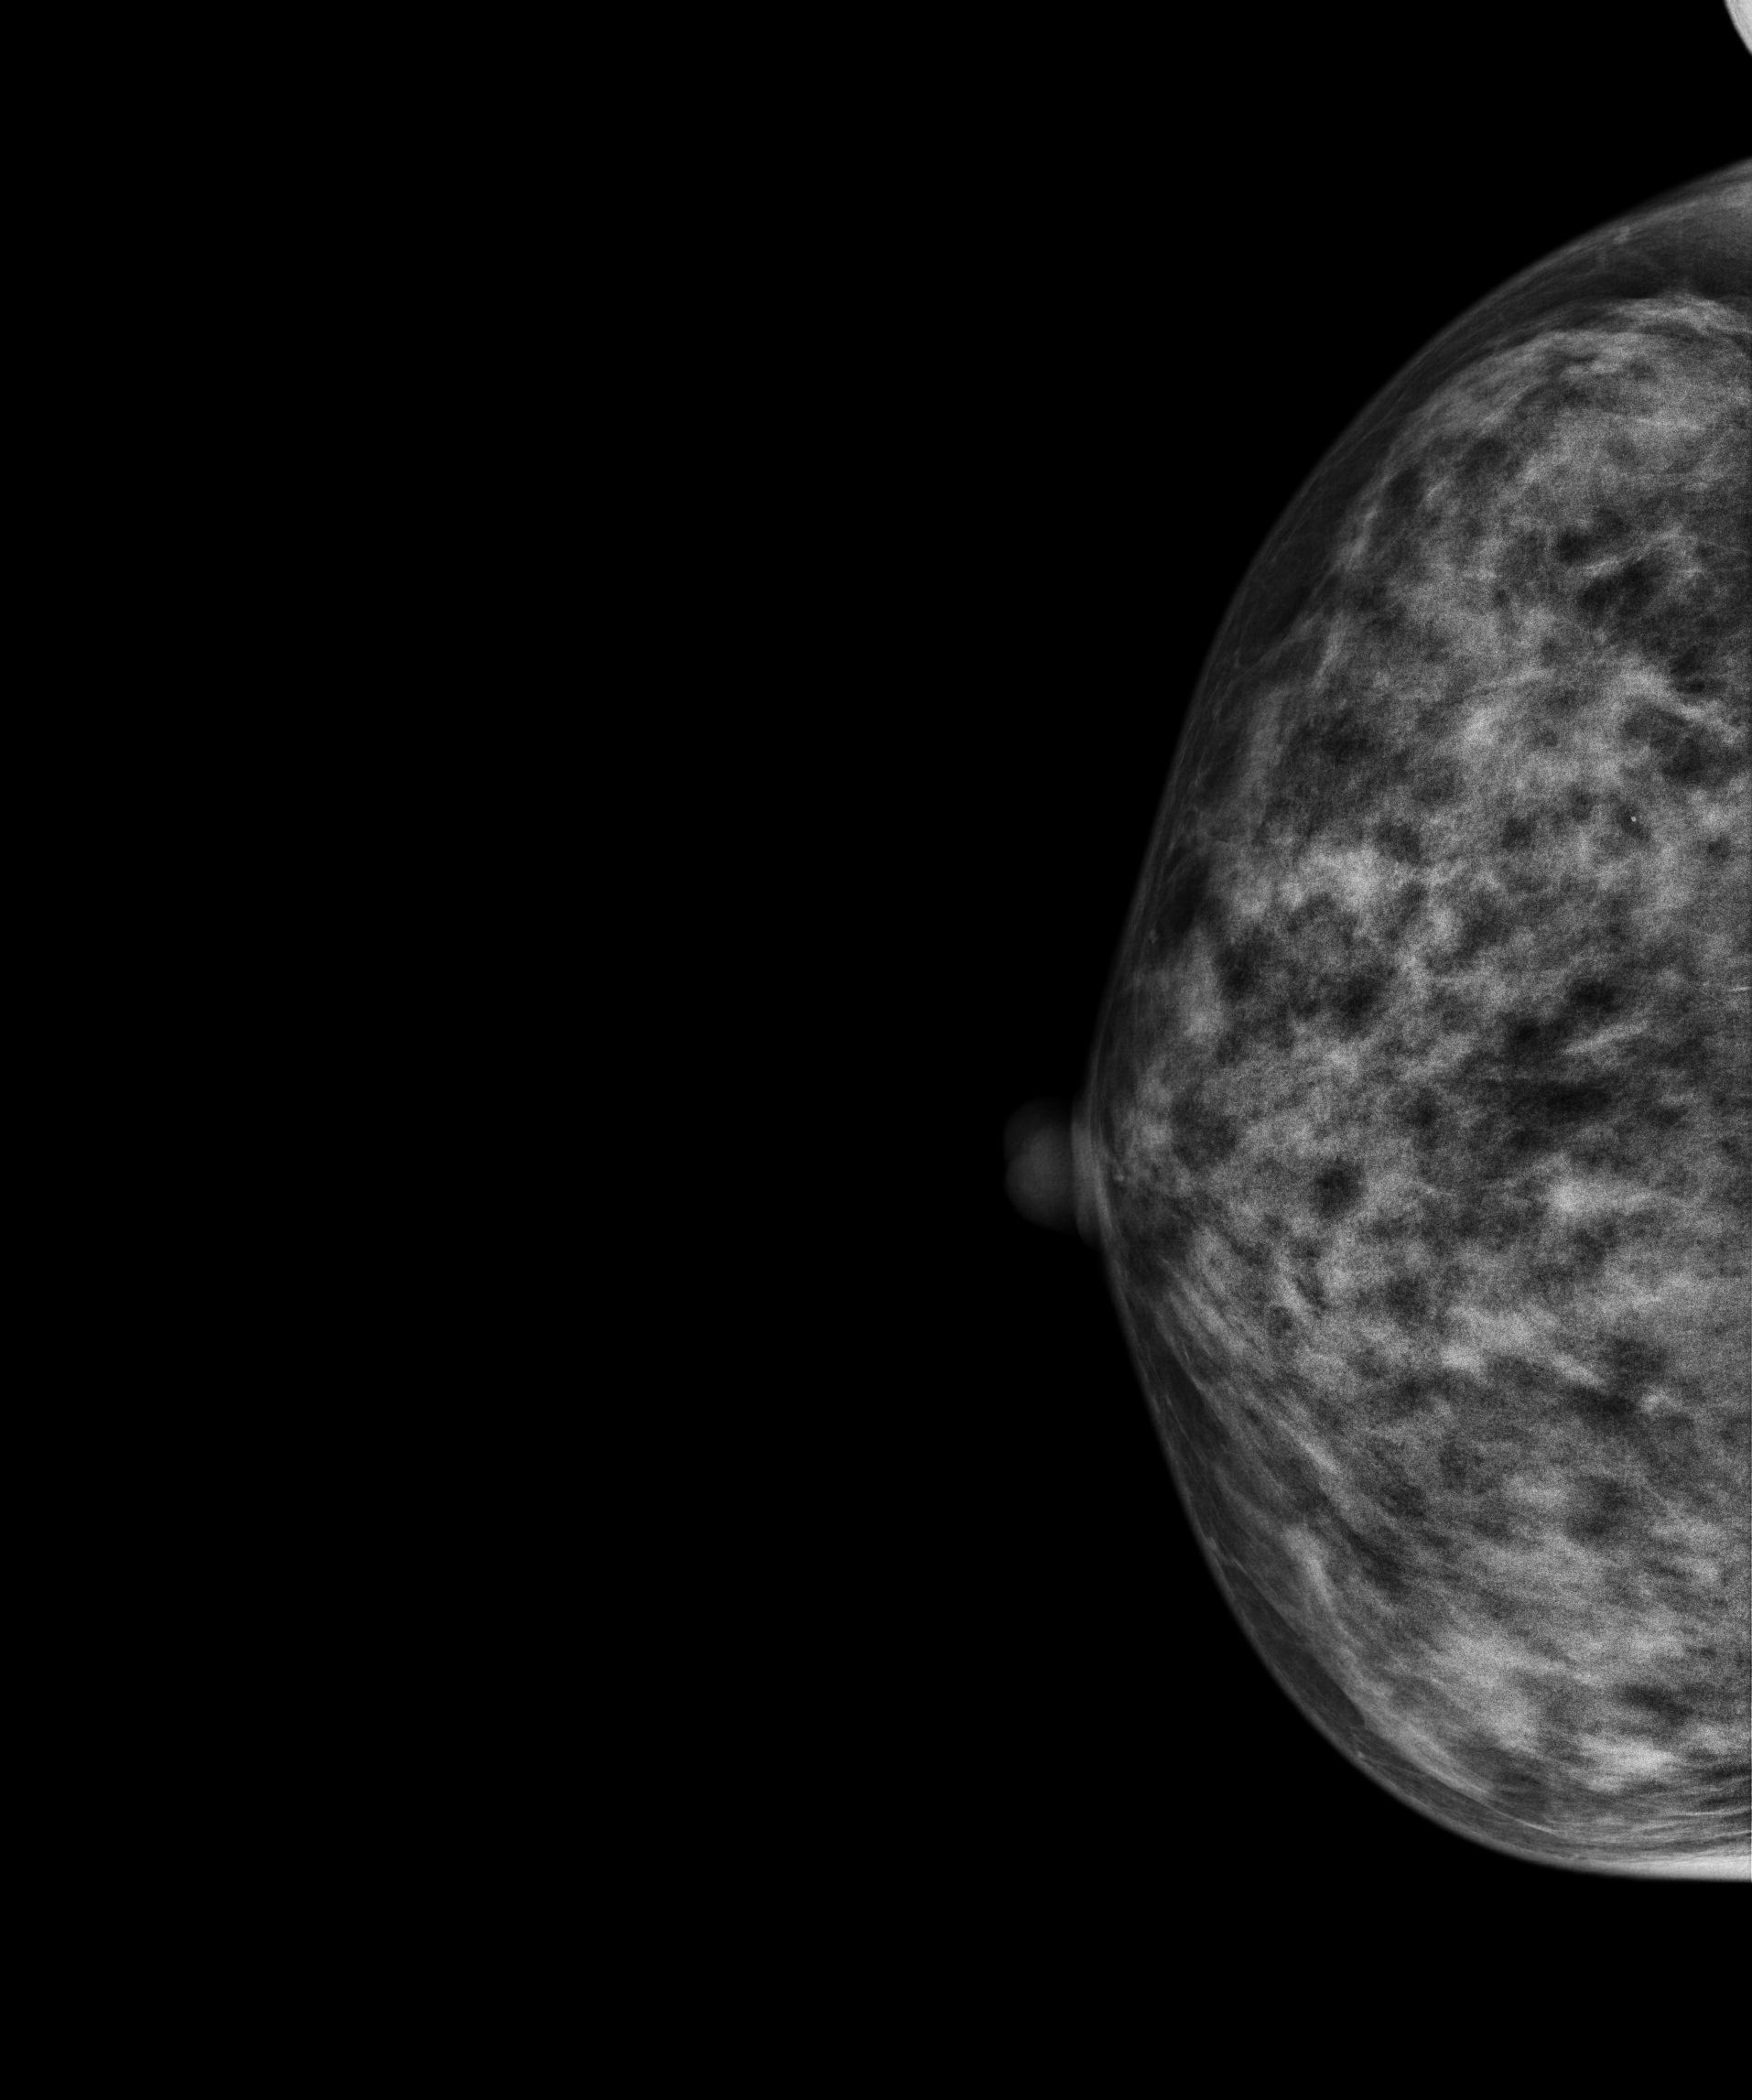
Right-breast mammogram, cranio-caudal. 42 y/o patient.
This breast has a mass, biopsy-confirmed malignant. Molecular subtype: luminal B.